Right-breast mammogram, medio-lateral oblique. 33-year-old patient.
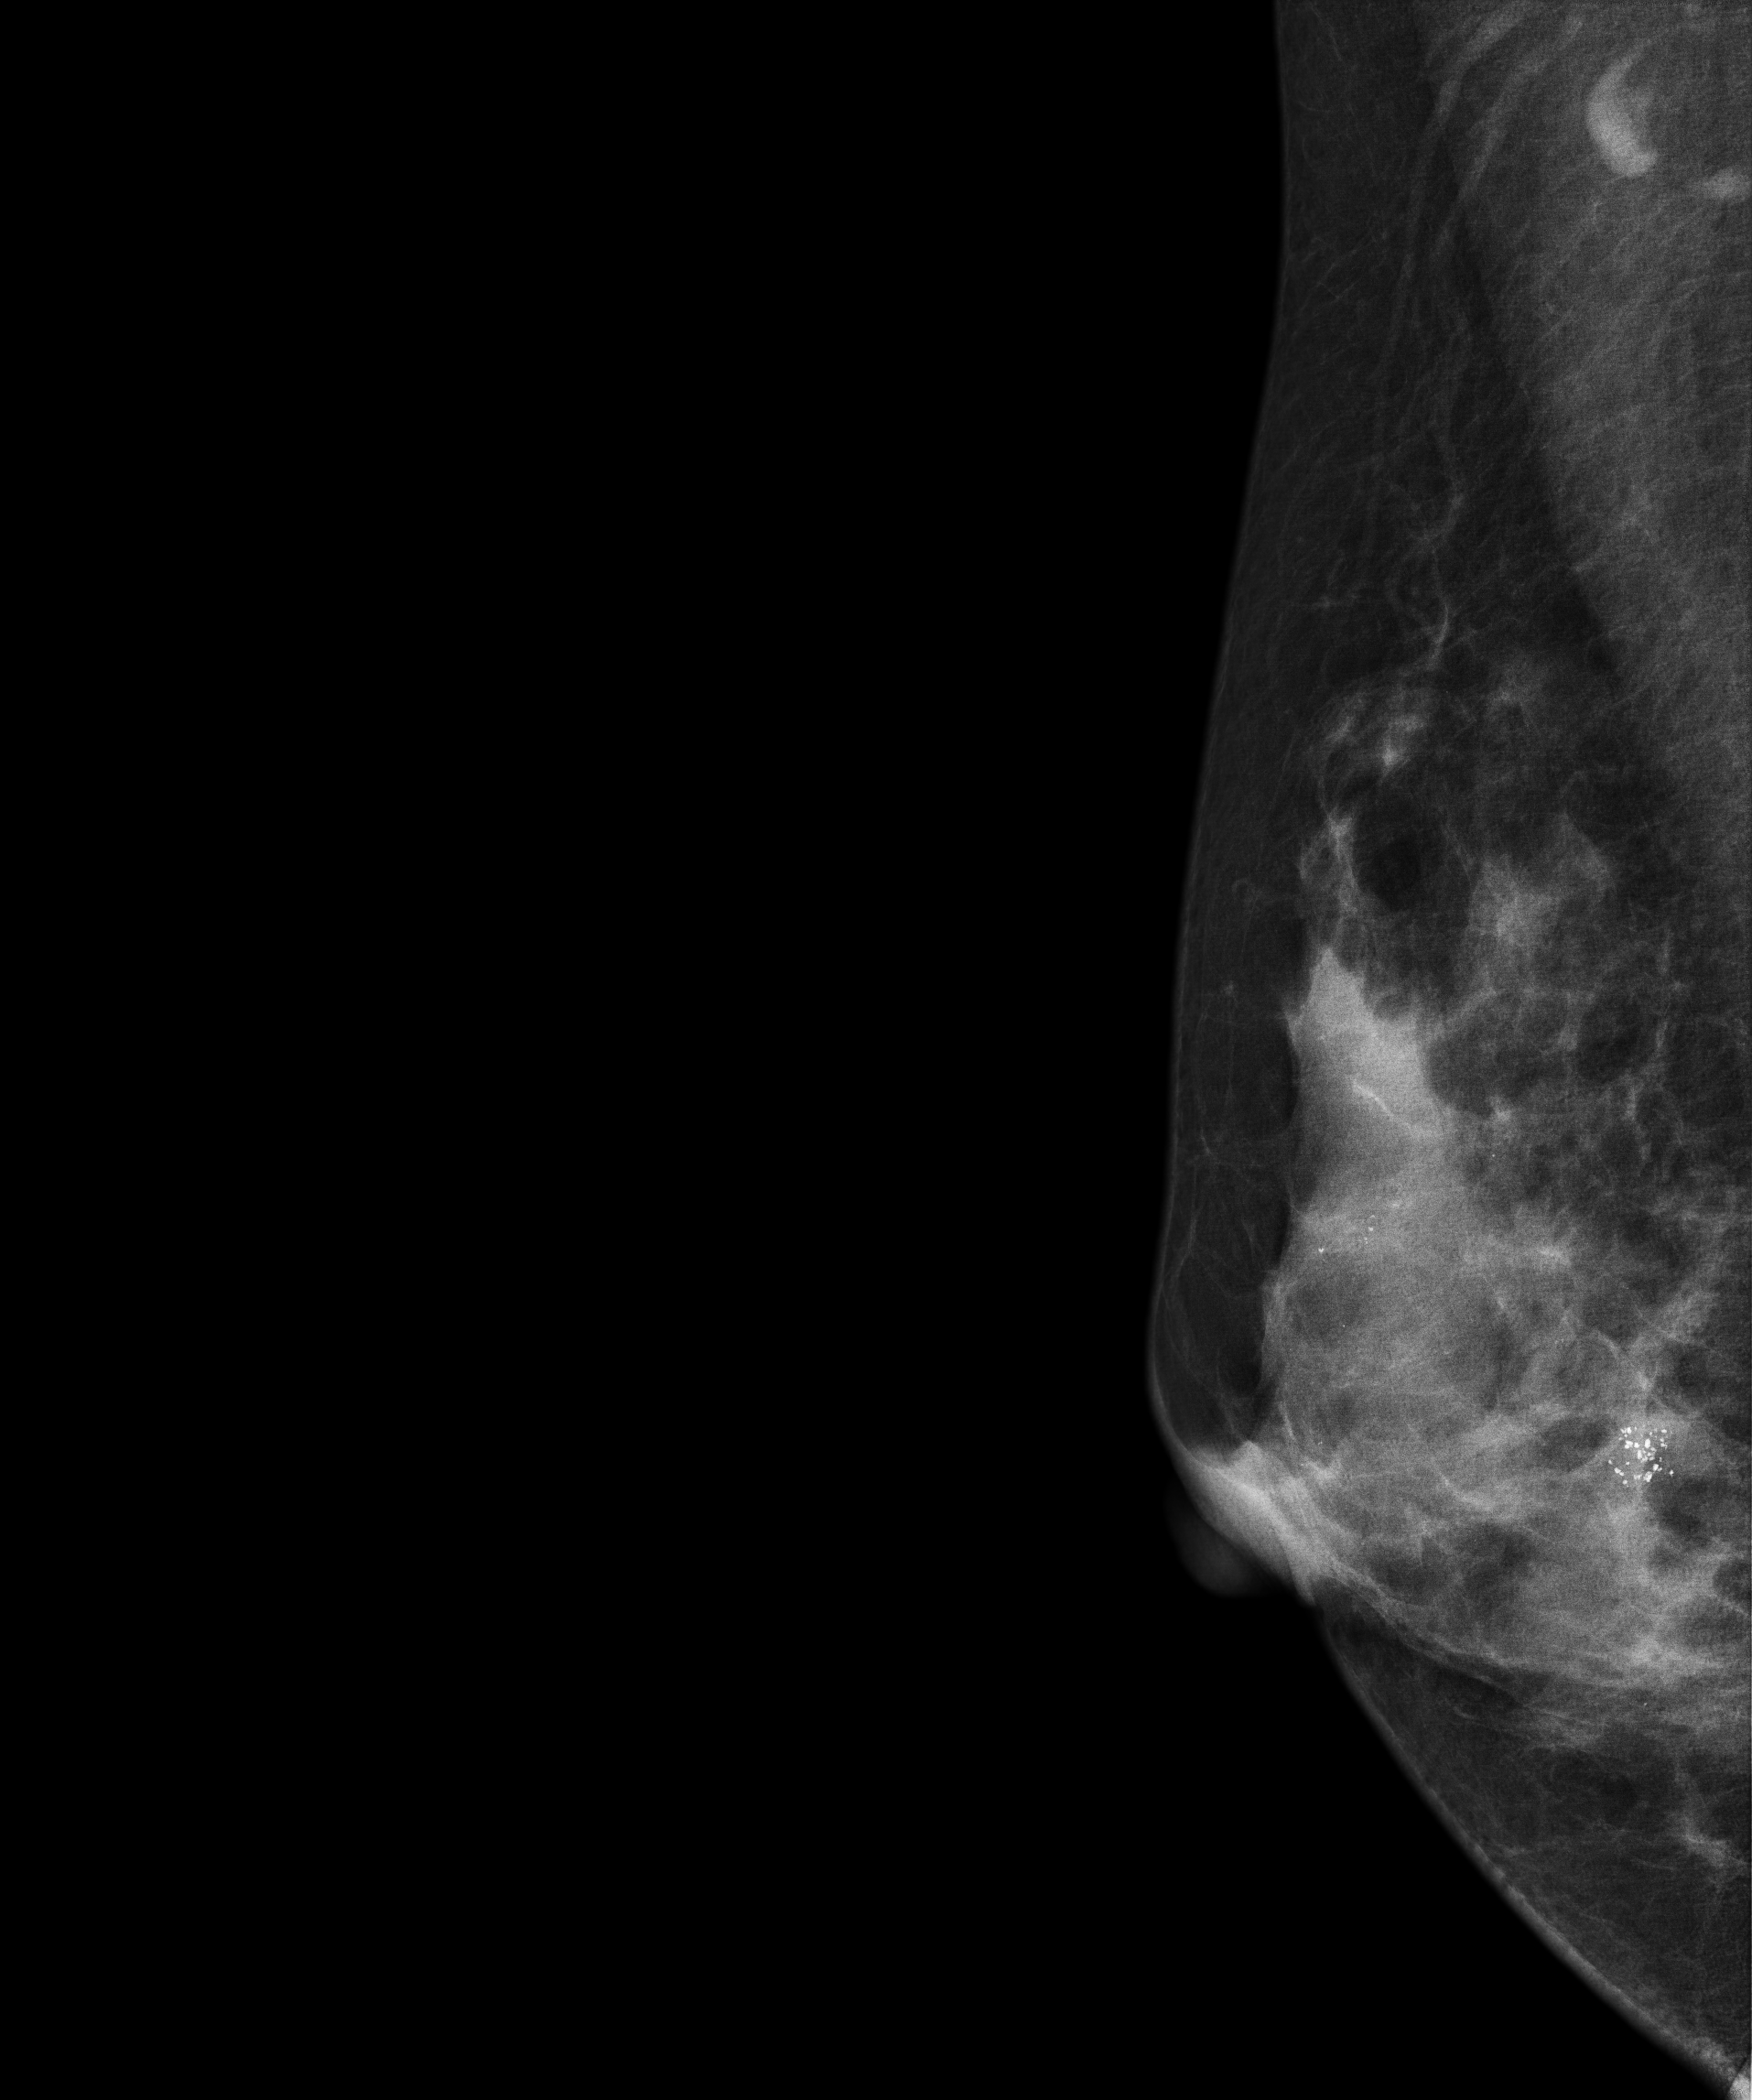
This breast has a mass and calcifications, biopsy-confirmed benign.